Medio-lateral oblique mammogram of the left breast. 32 y/o patient.
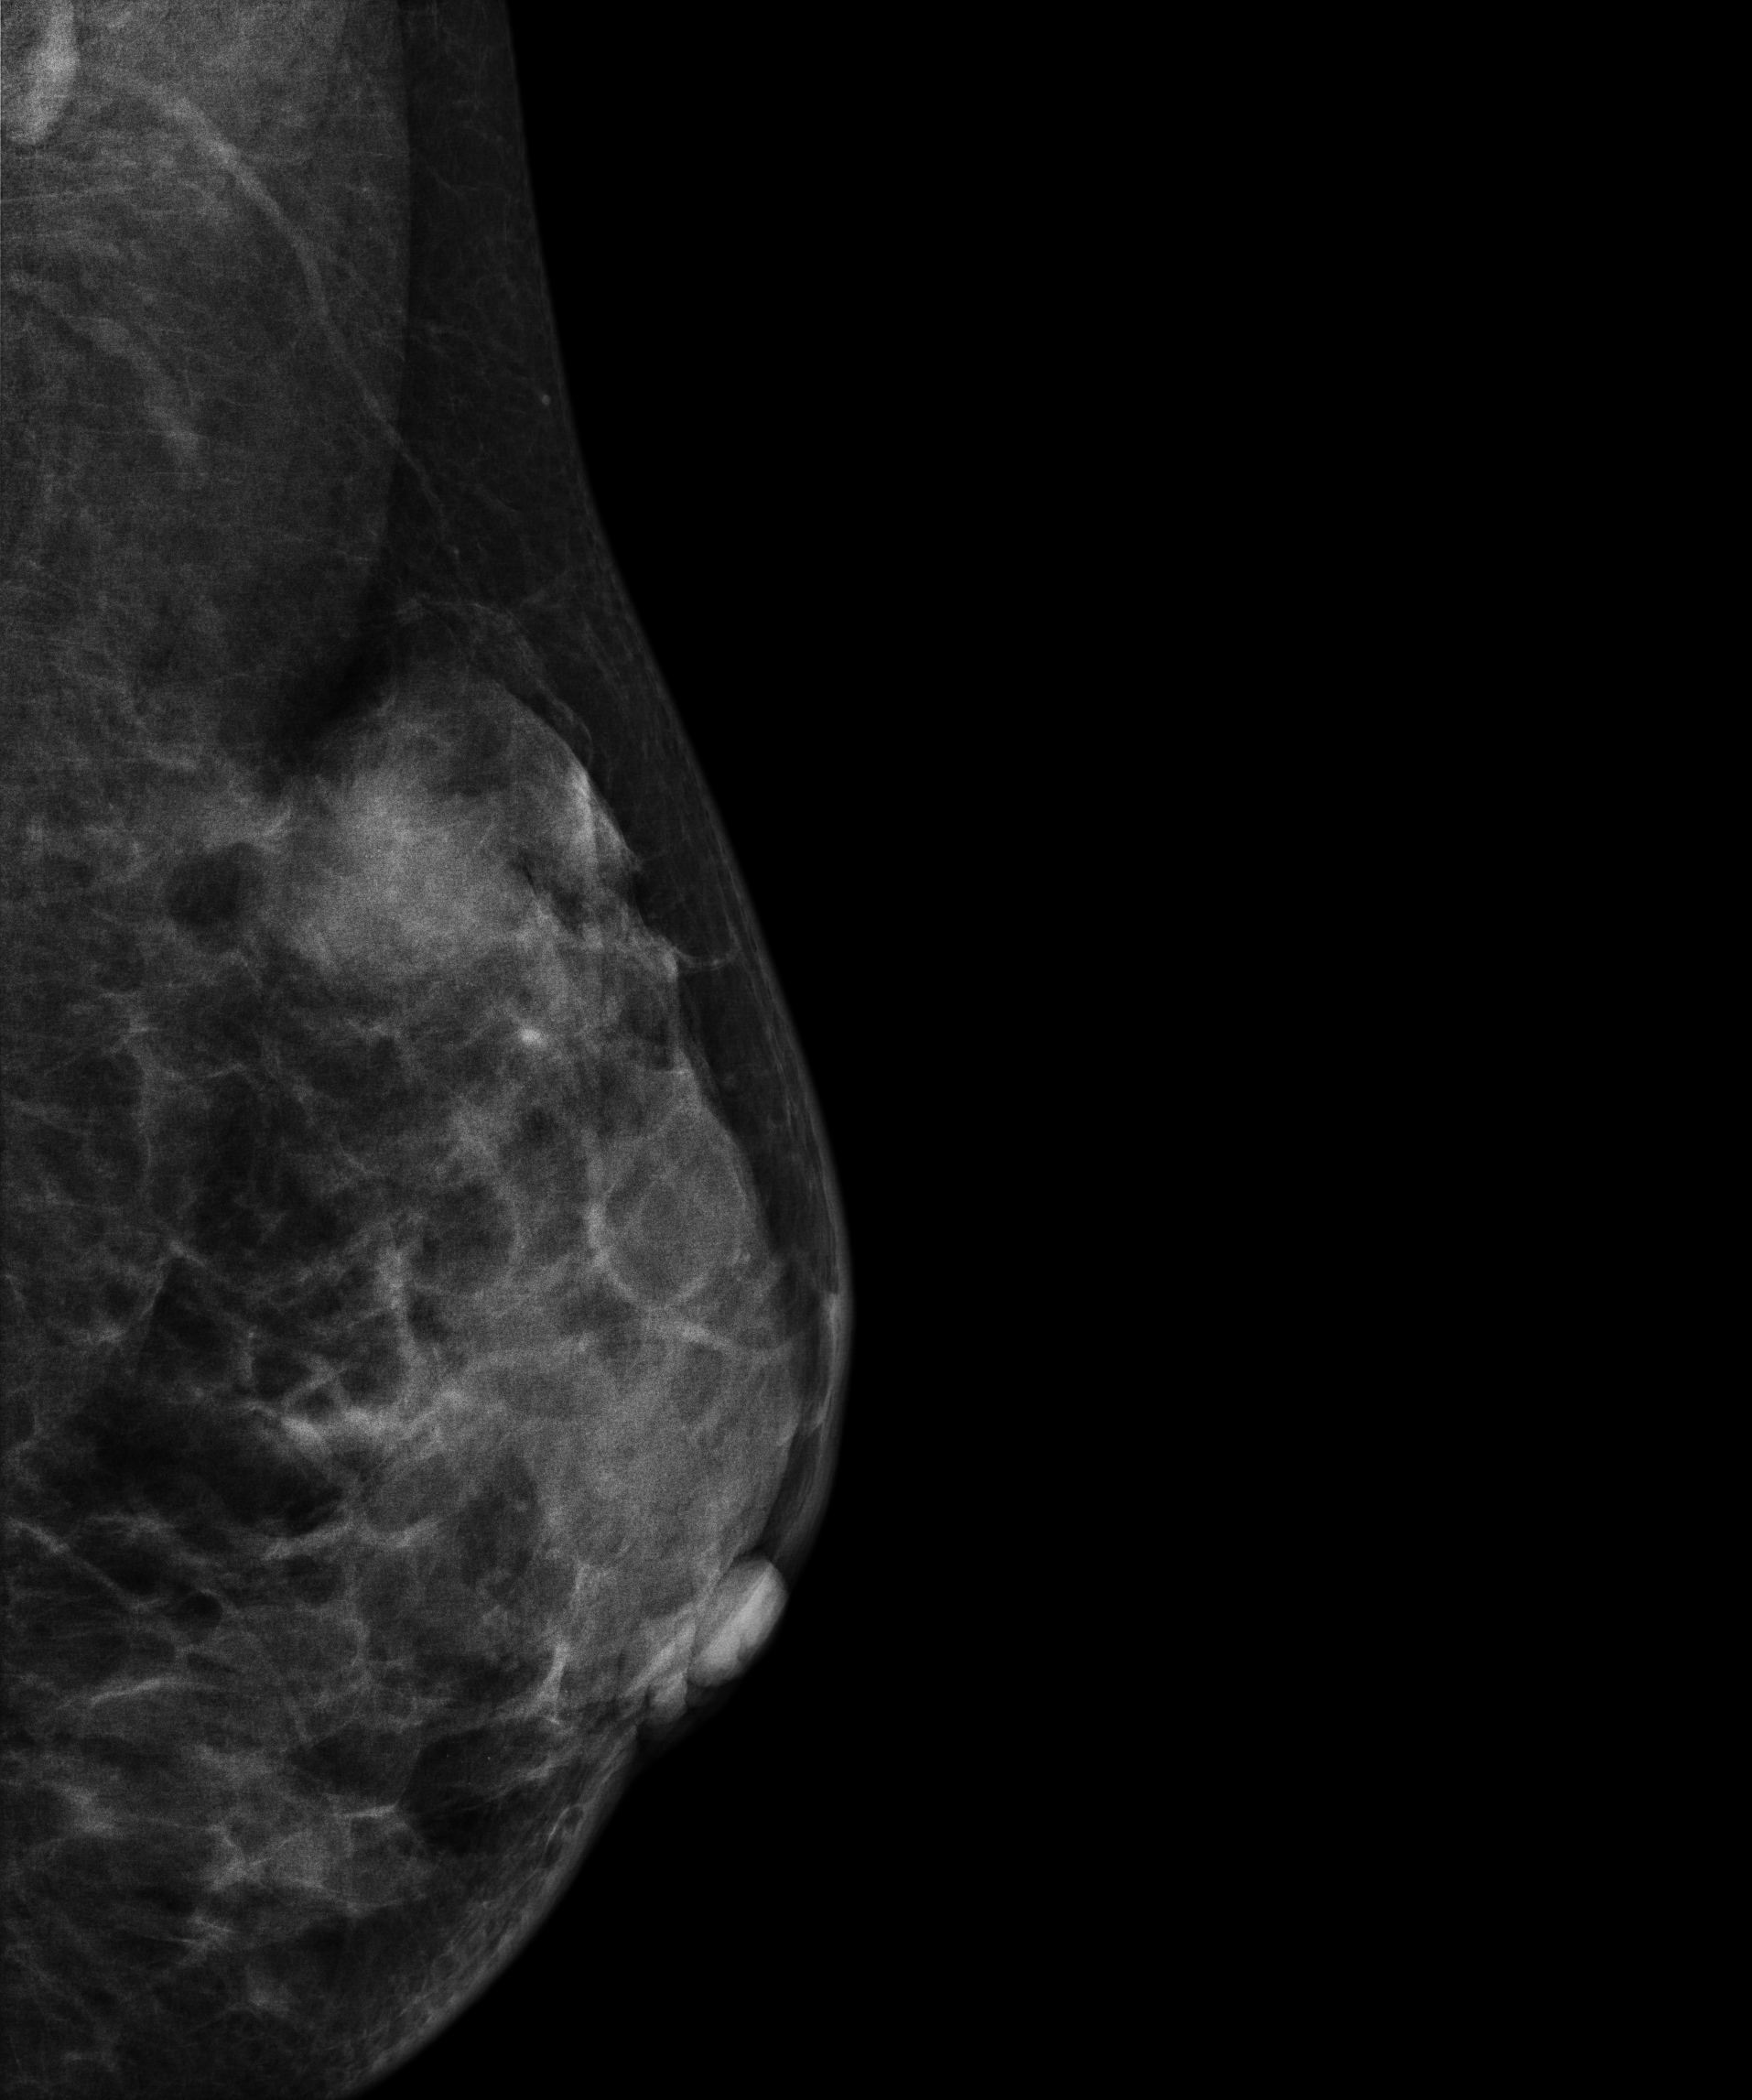
This breast has a mass, histologically confirmed malignant.